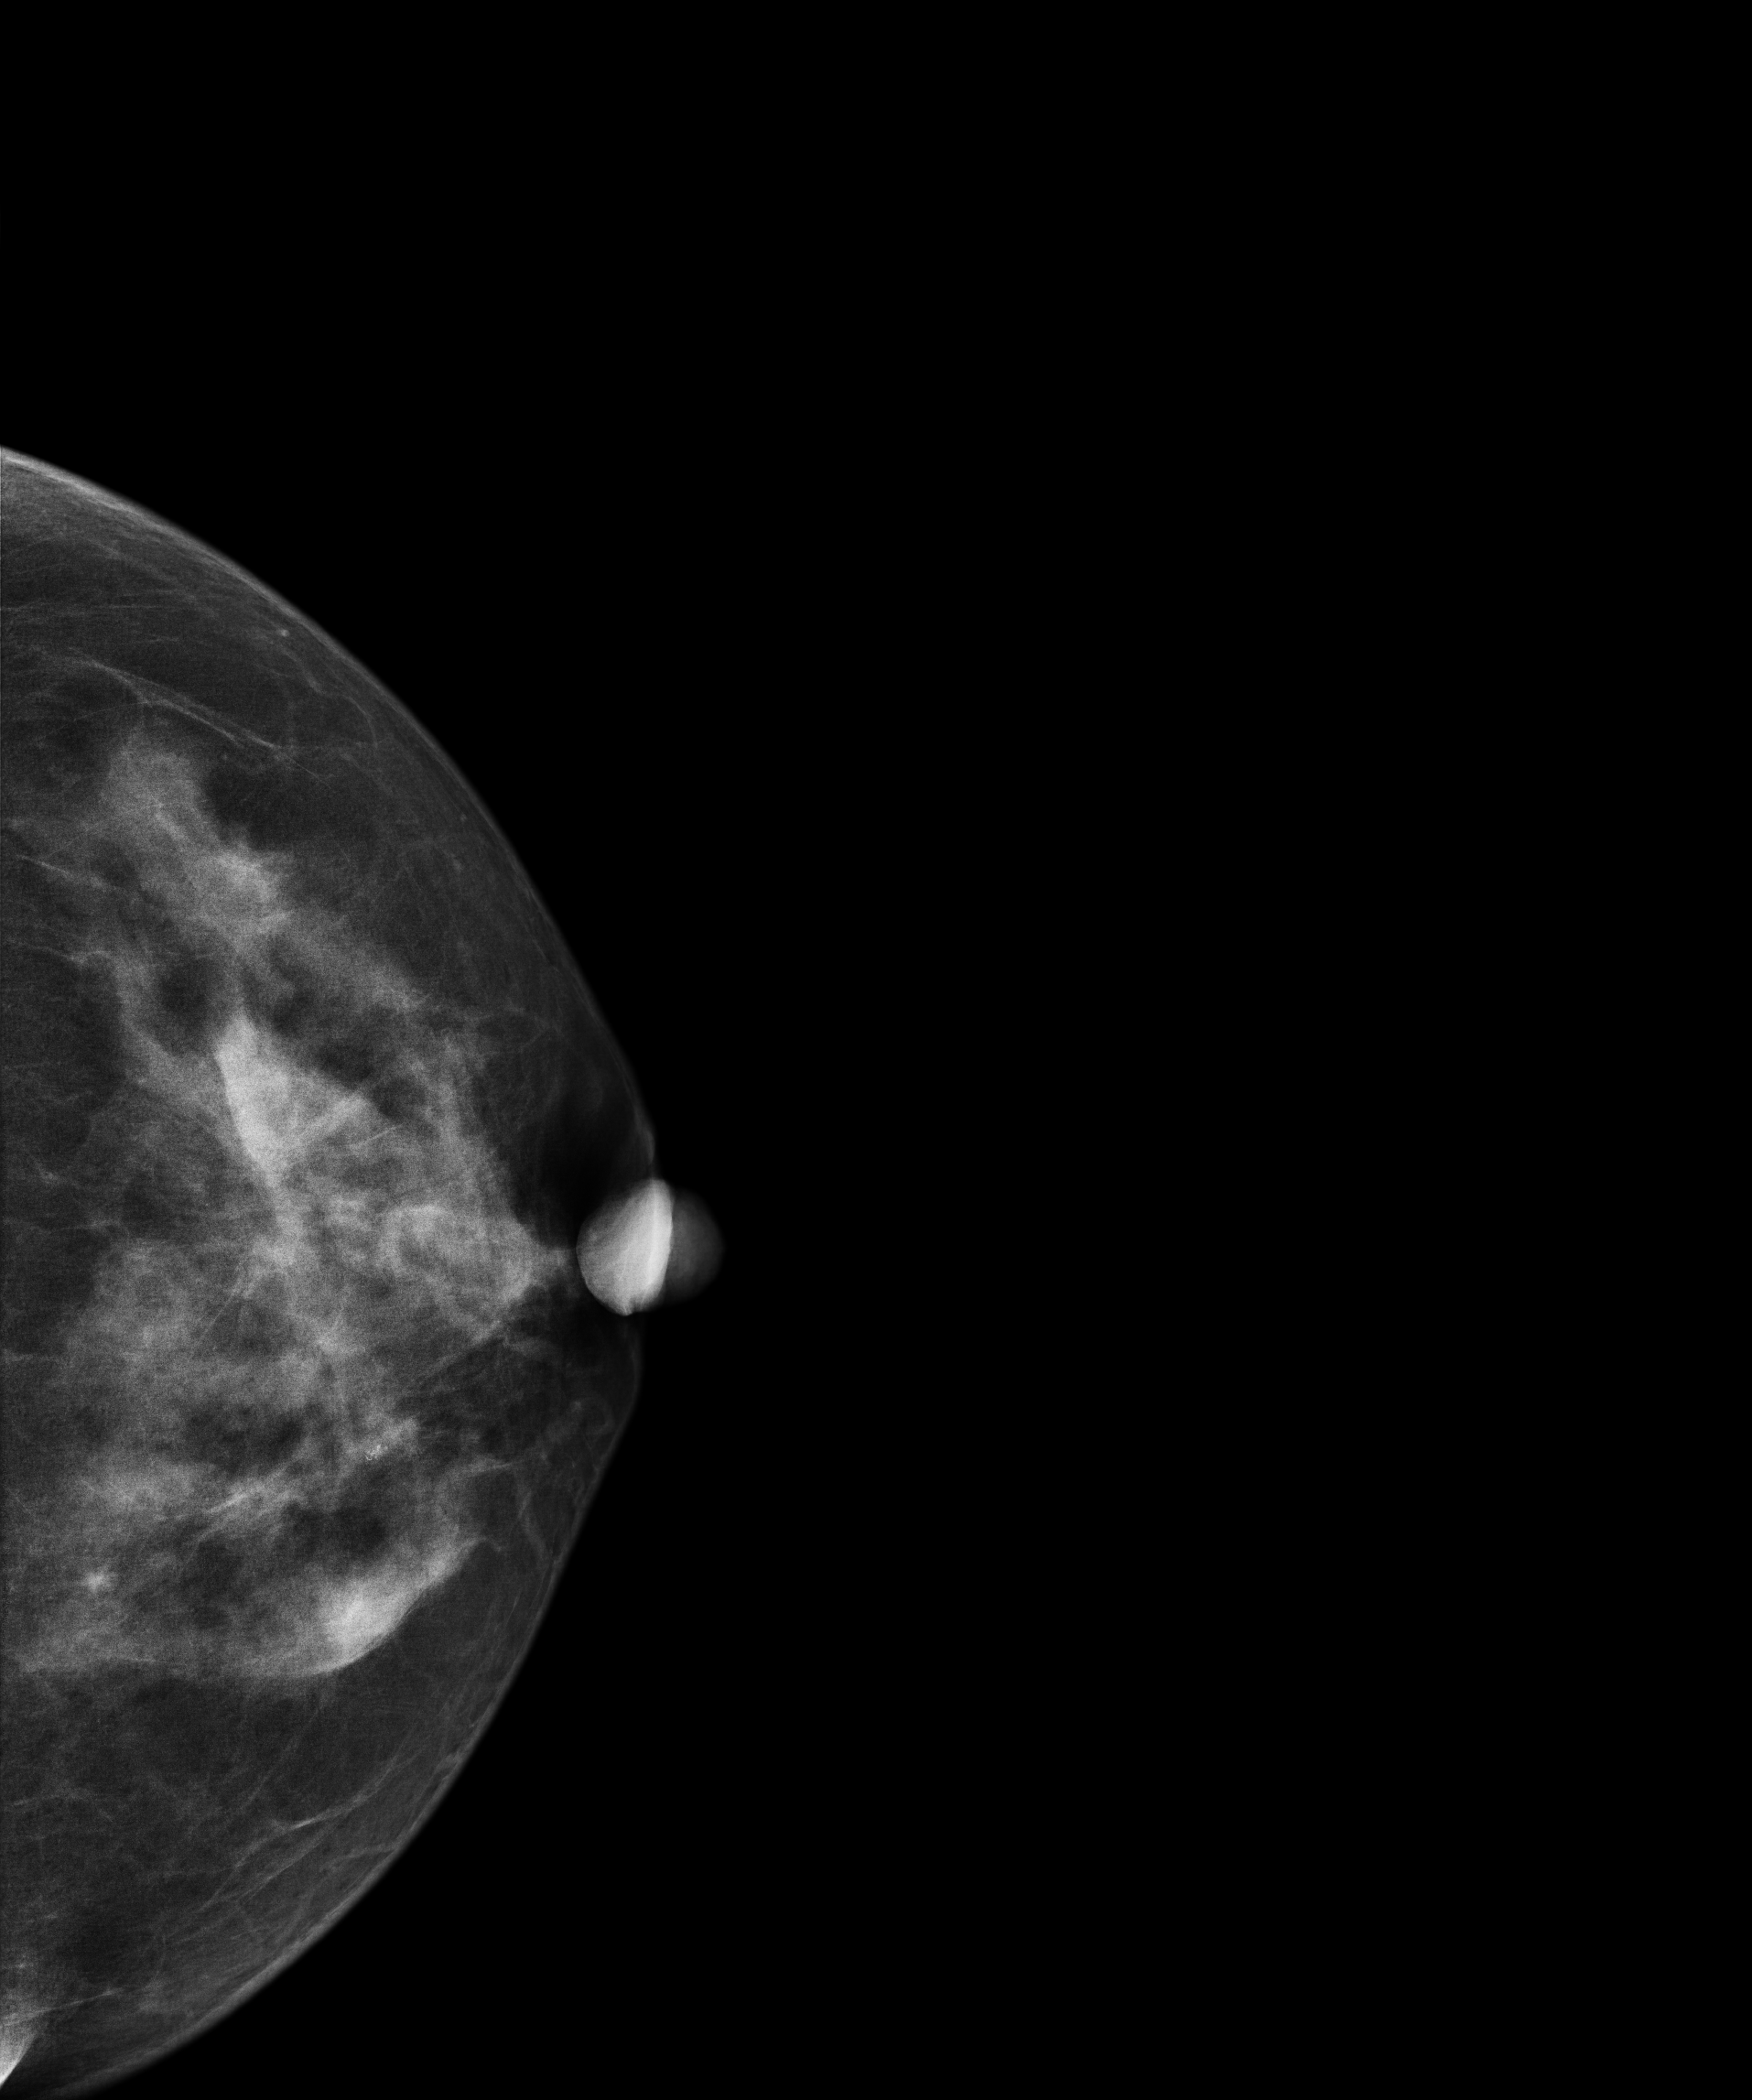
CC mammogram of the left breast. 44-year-old patient.
This breast has a mass, biopsy-proven malignant.